Mammogram, left breast, medio-lateral oblique view. Patient age 53.
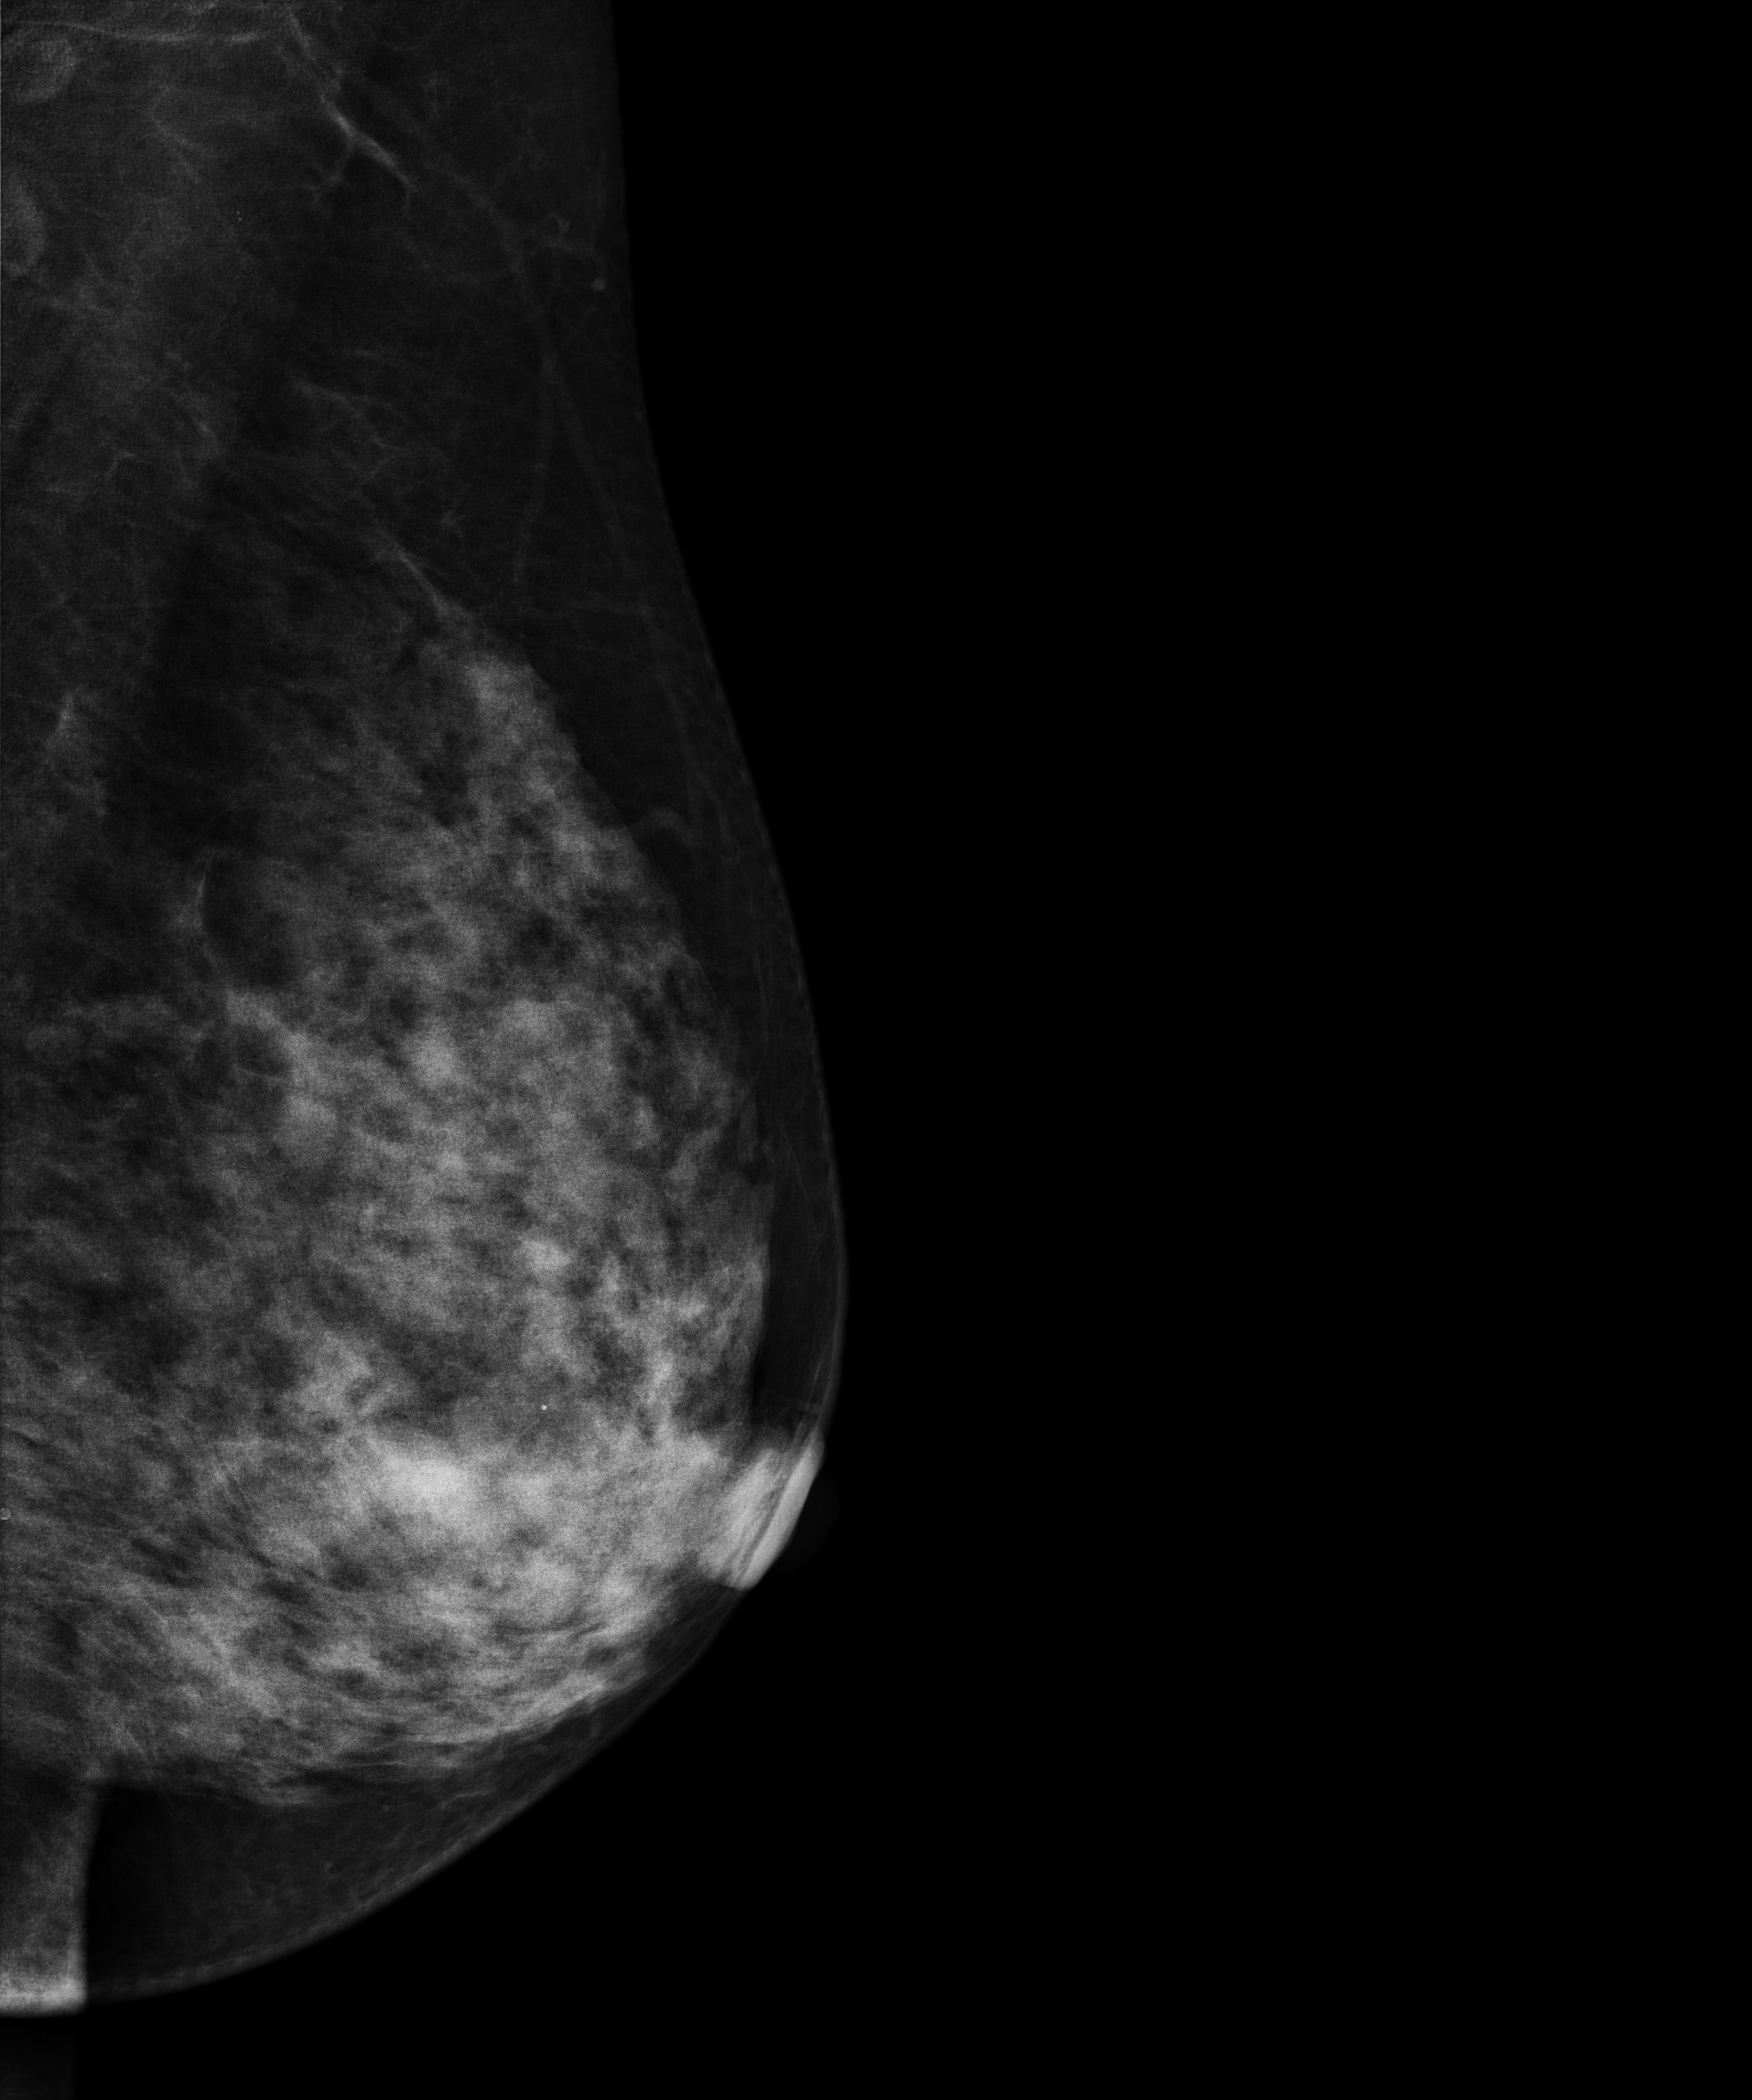
Contralateral breast — no documented abnormality on this side.